Digital mammography. Left breast, cranio-caudal projection. Patient age 64.
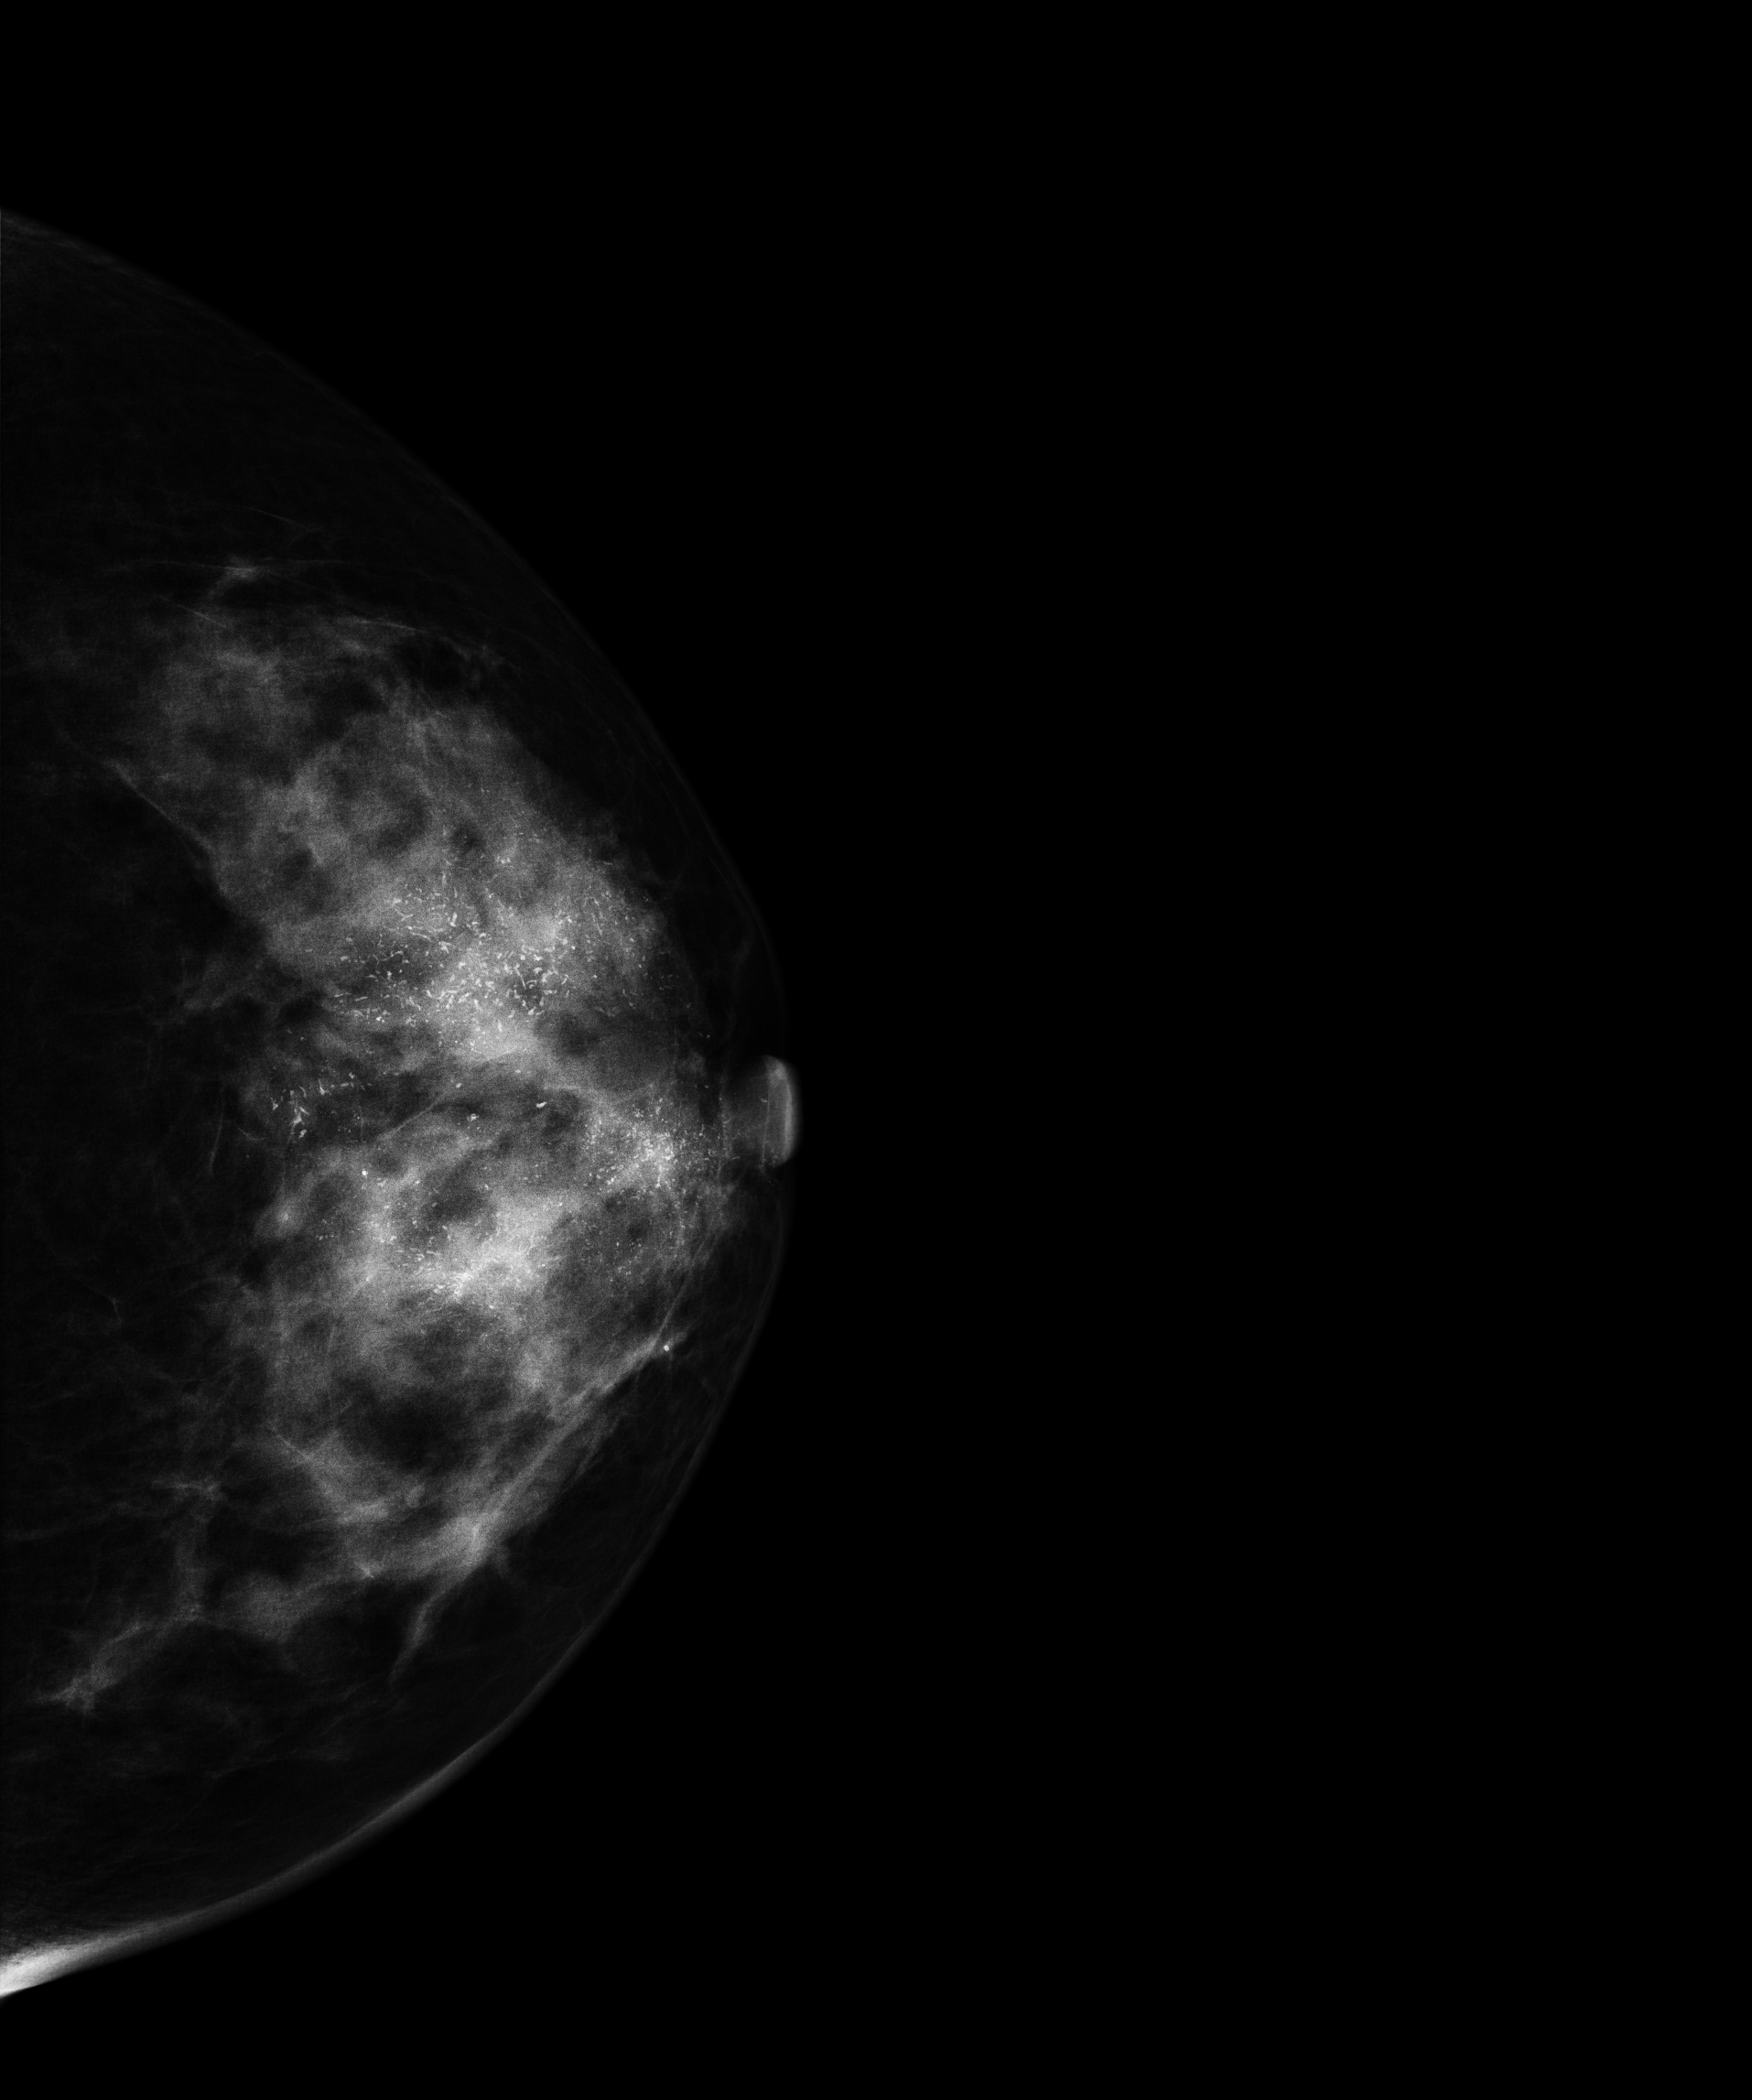
This breast has calcifications, pathology-confirmed malignant.